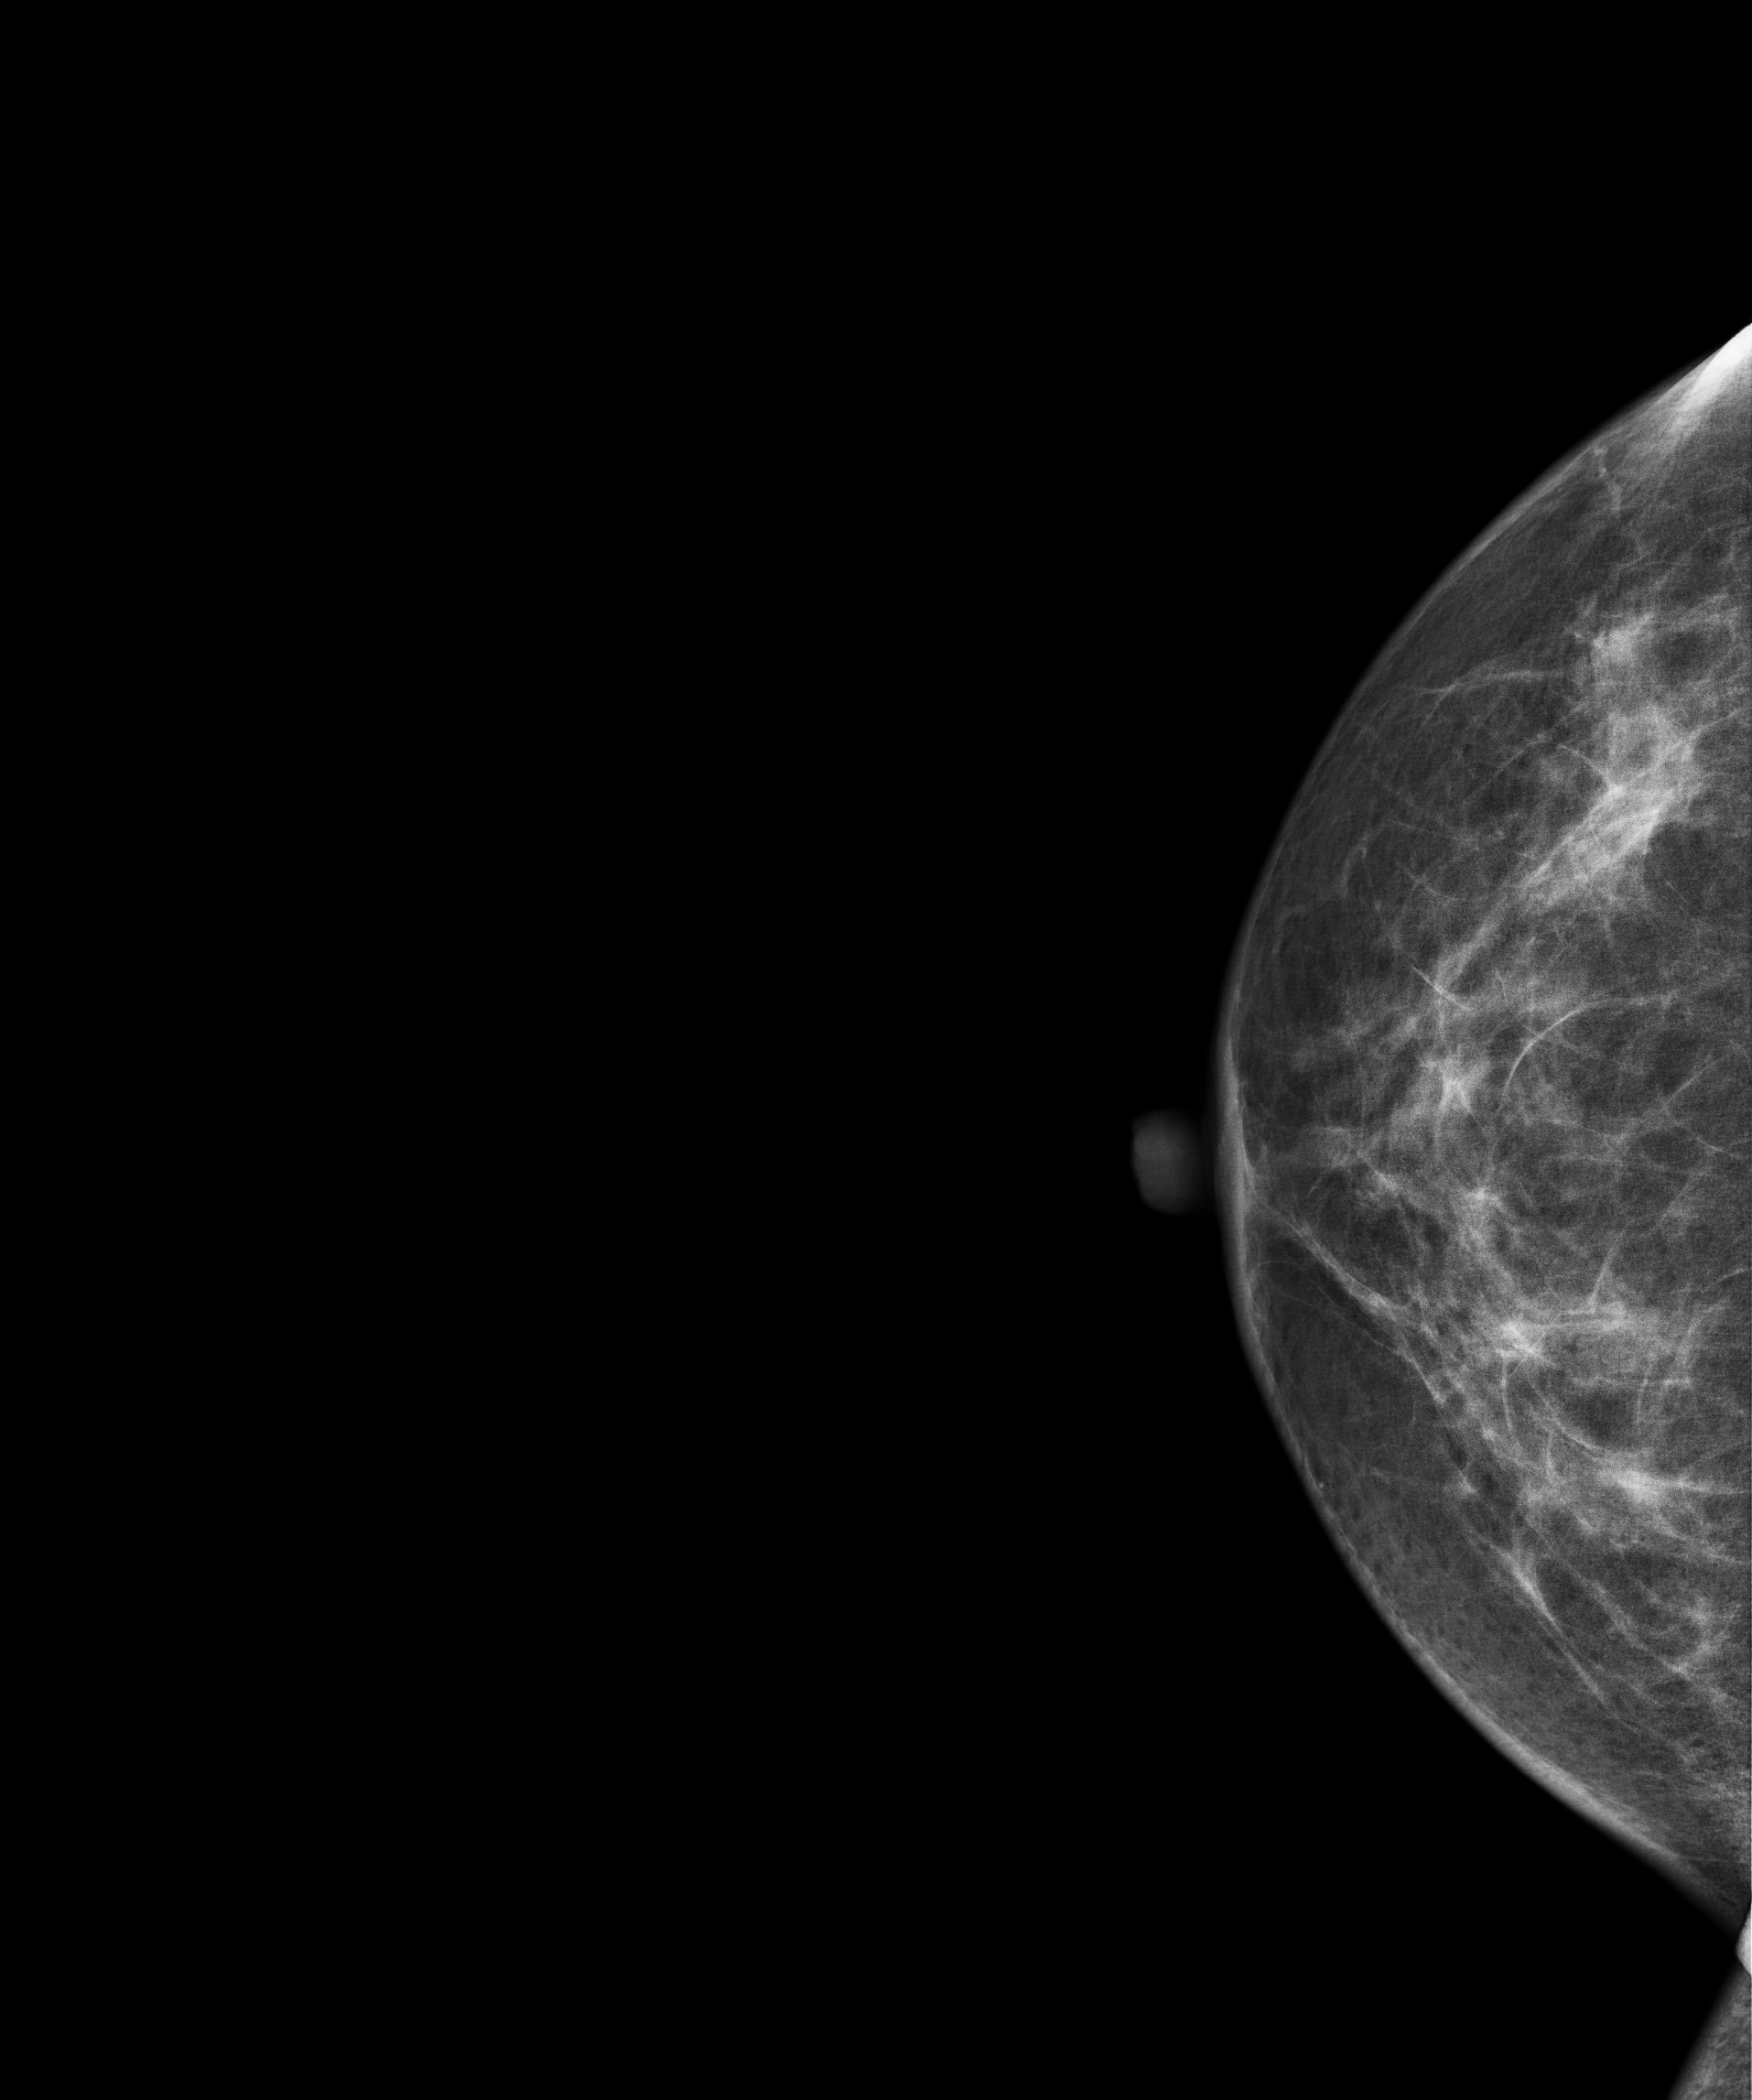
Digital mammography. Right breast, cranio-caudal projection. Patient age 42.
Contralateral breast — no documented abnormality on this side.